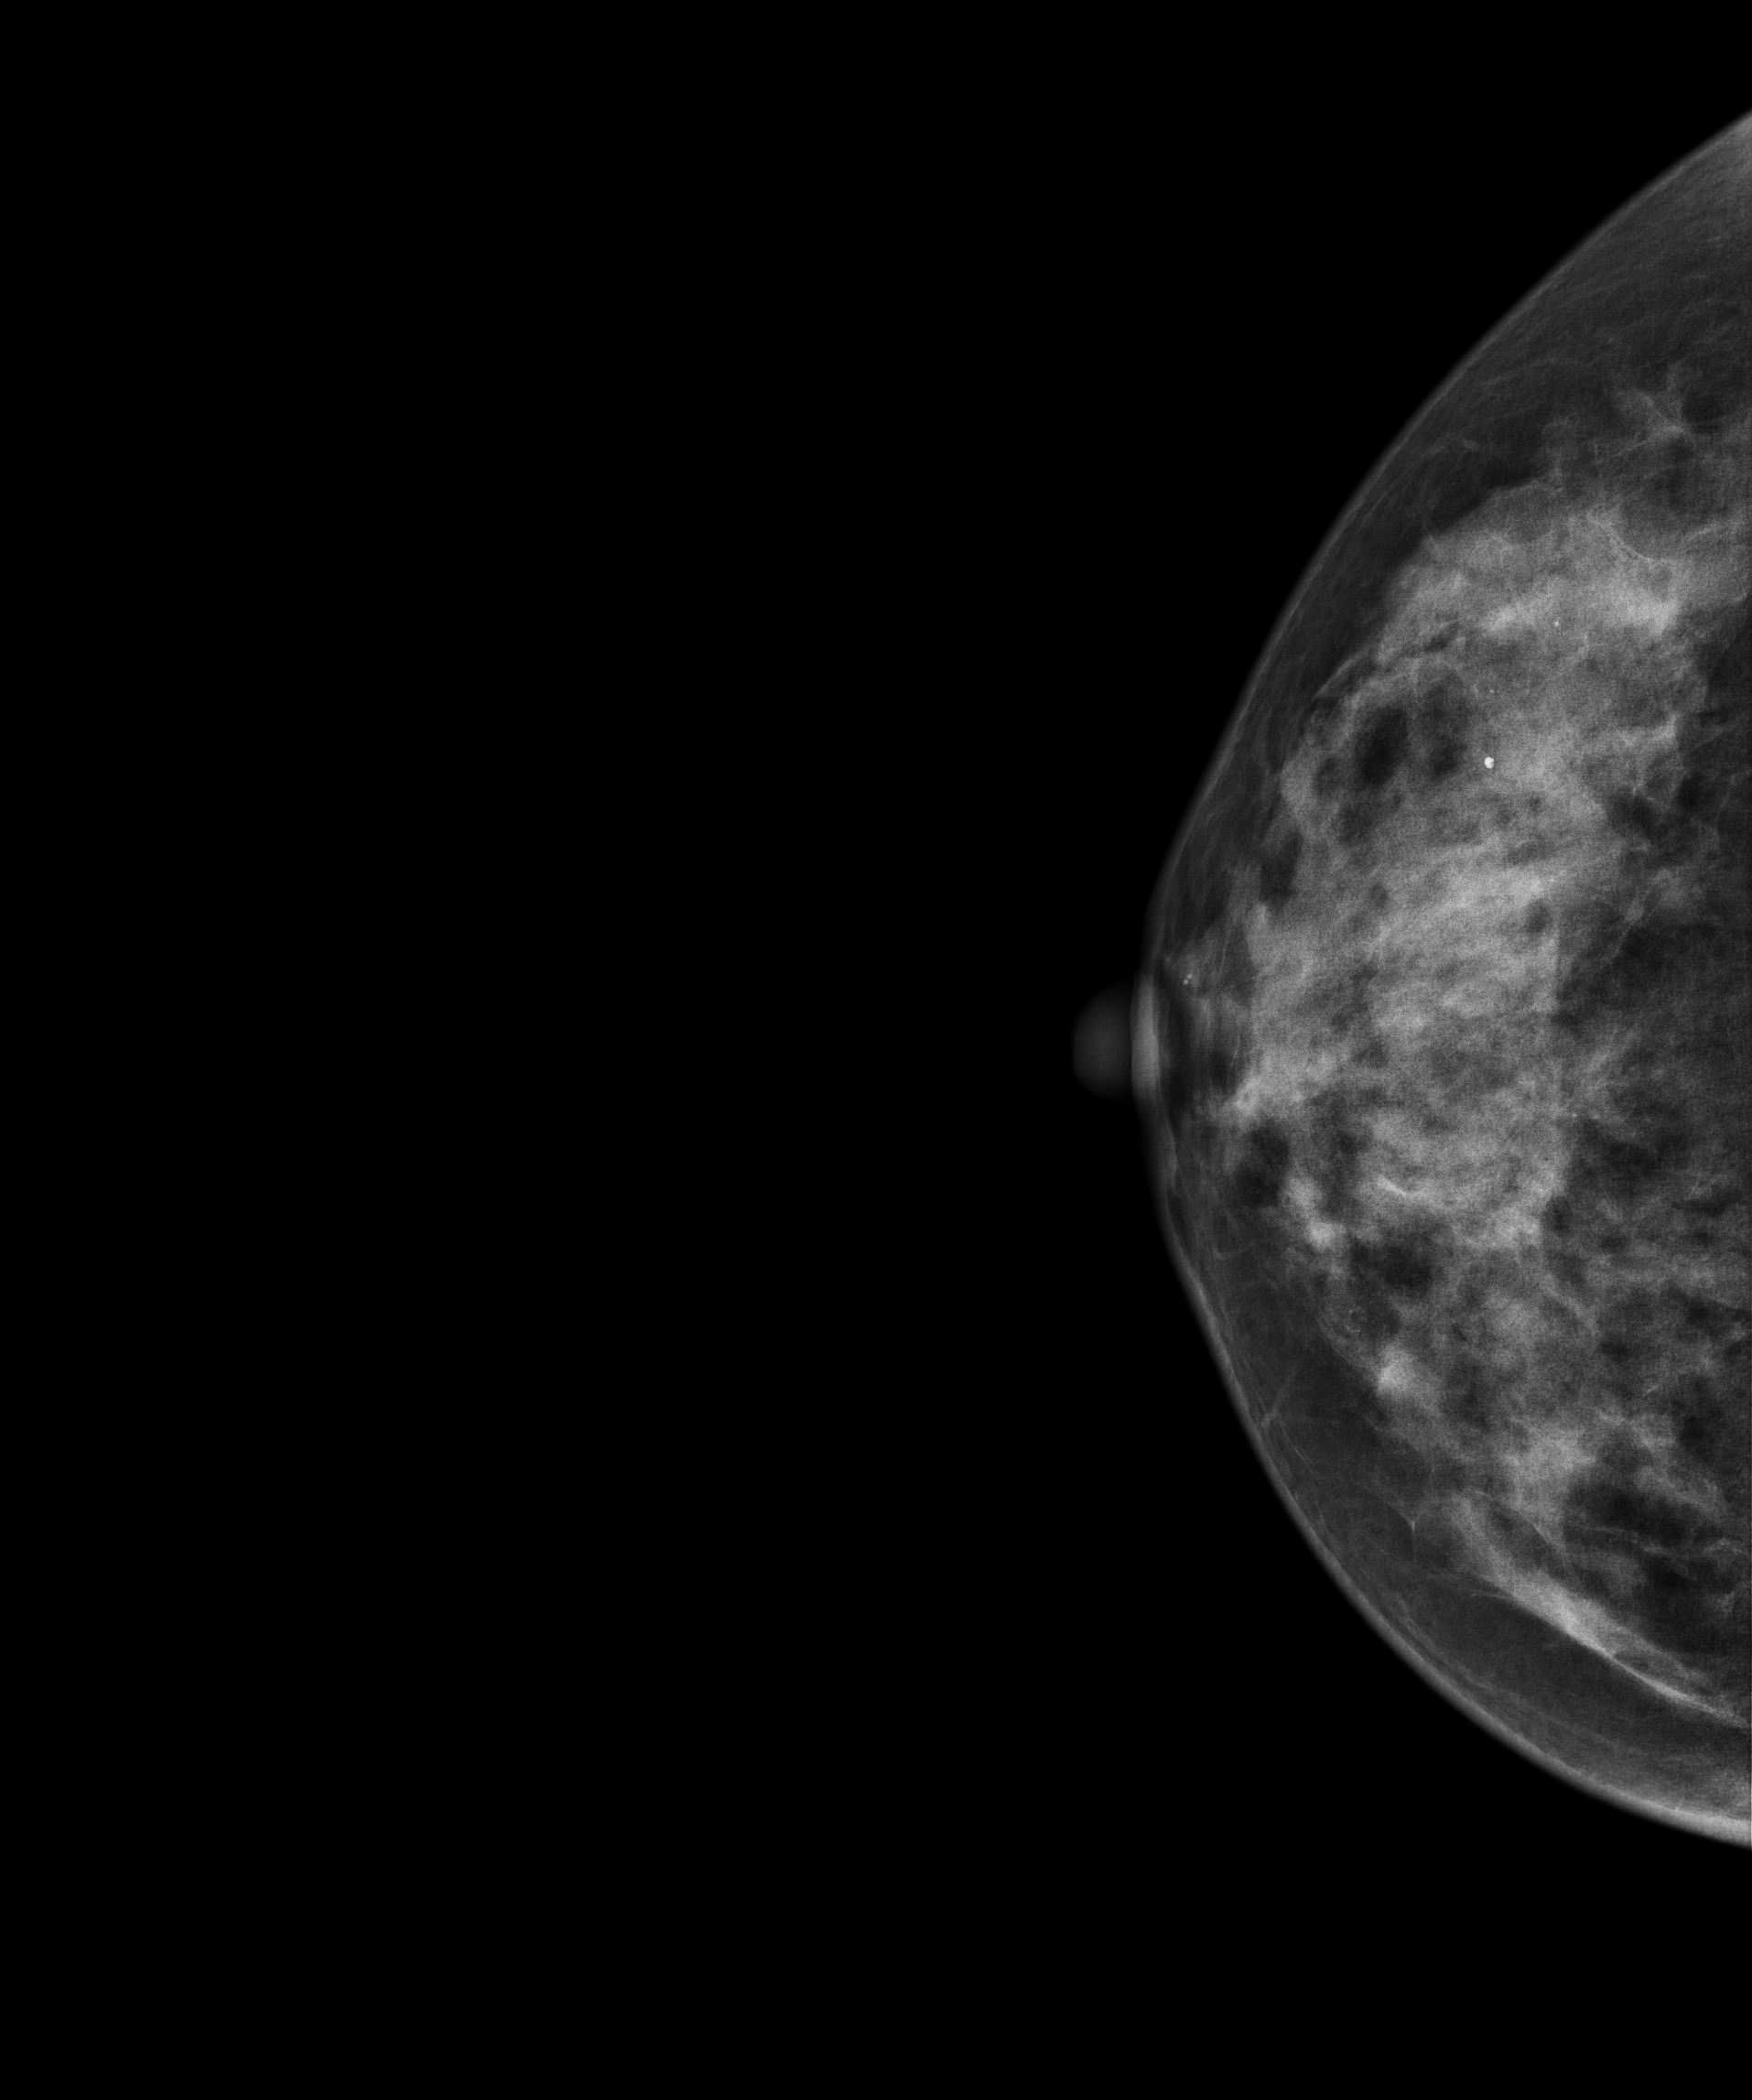
Mammogram, right breast, cranio-caudal view. Patient age 46.
Contralateral breast — no documented abnormality on this side.